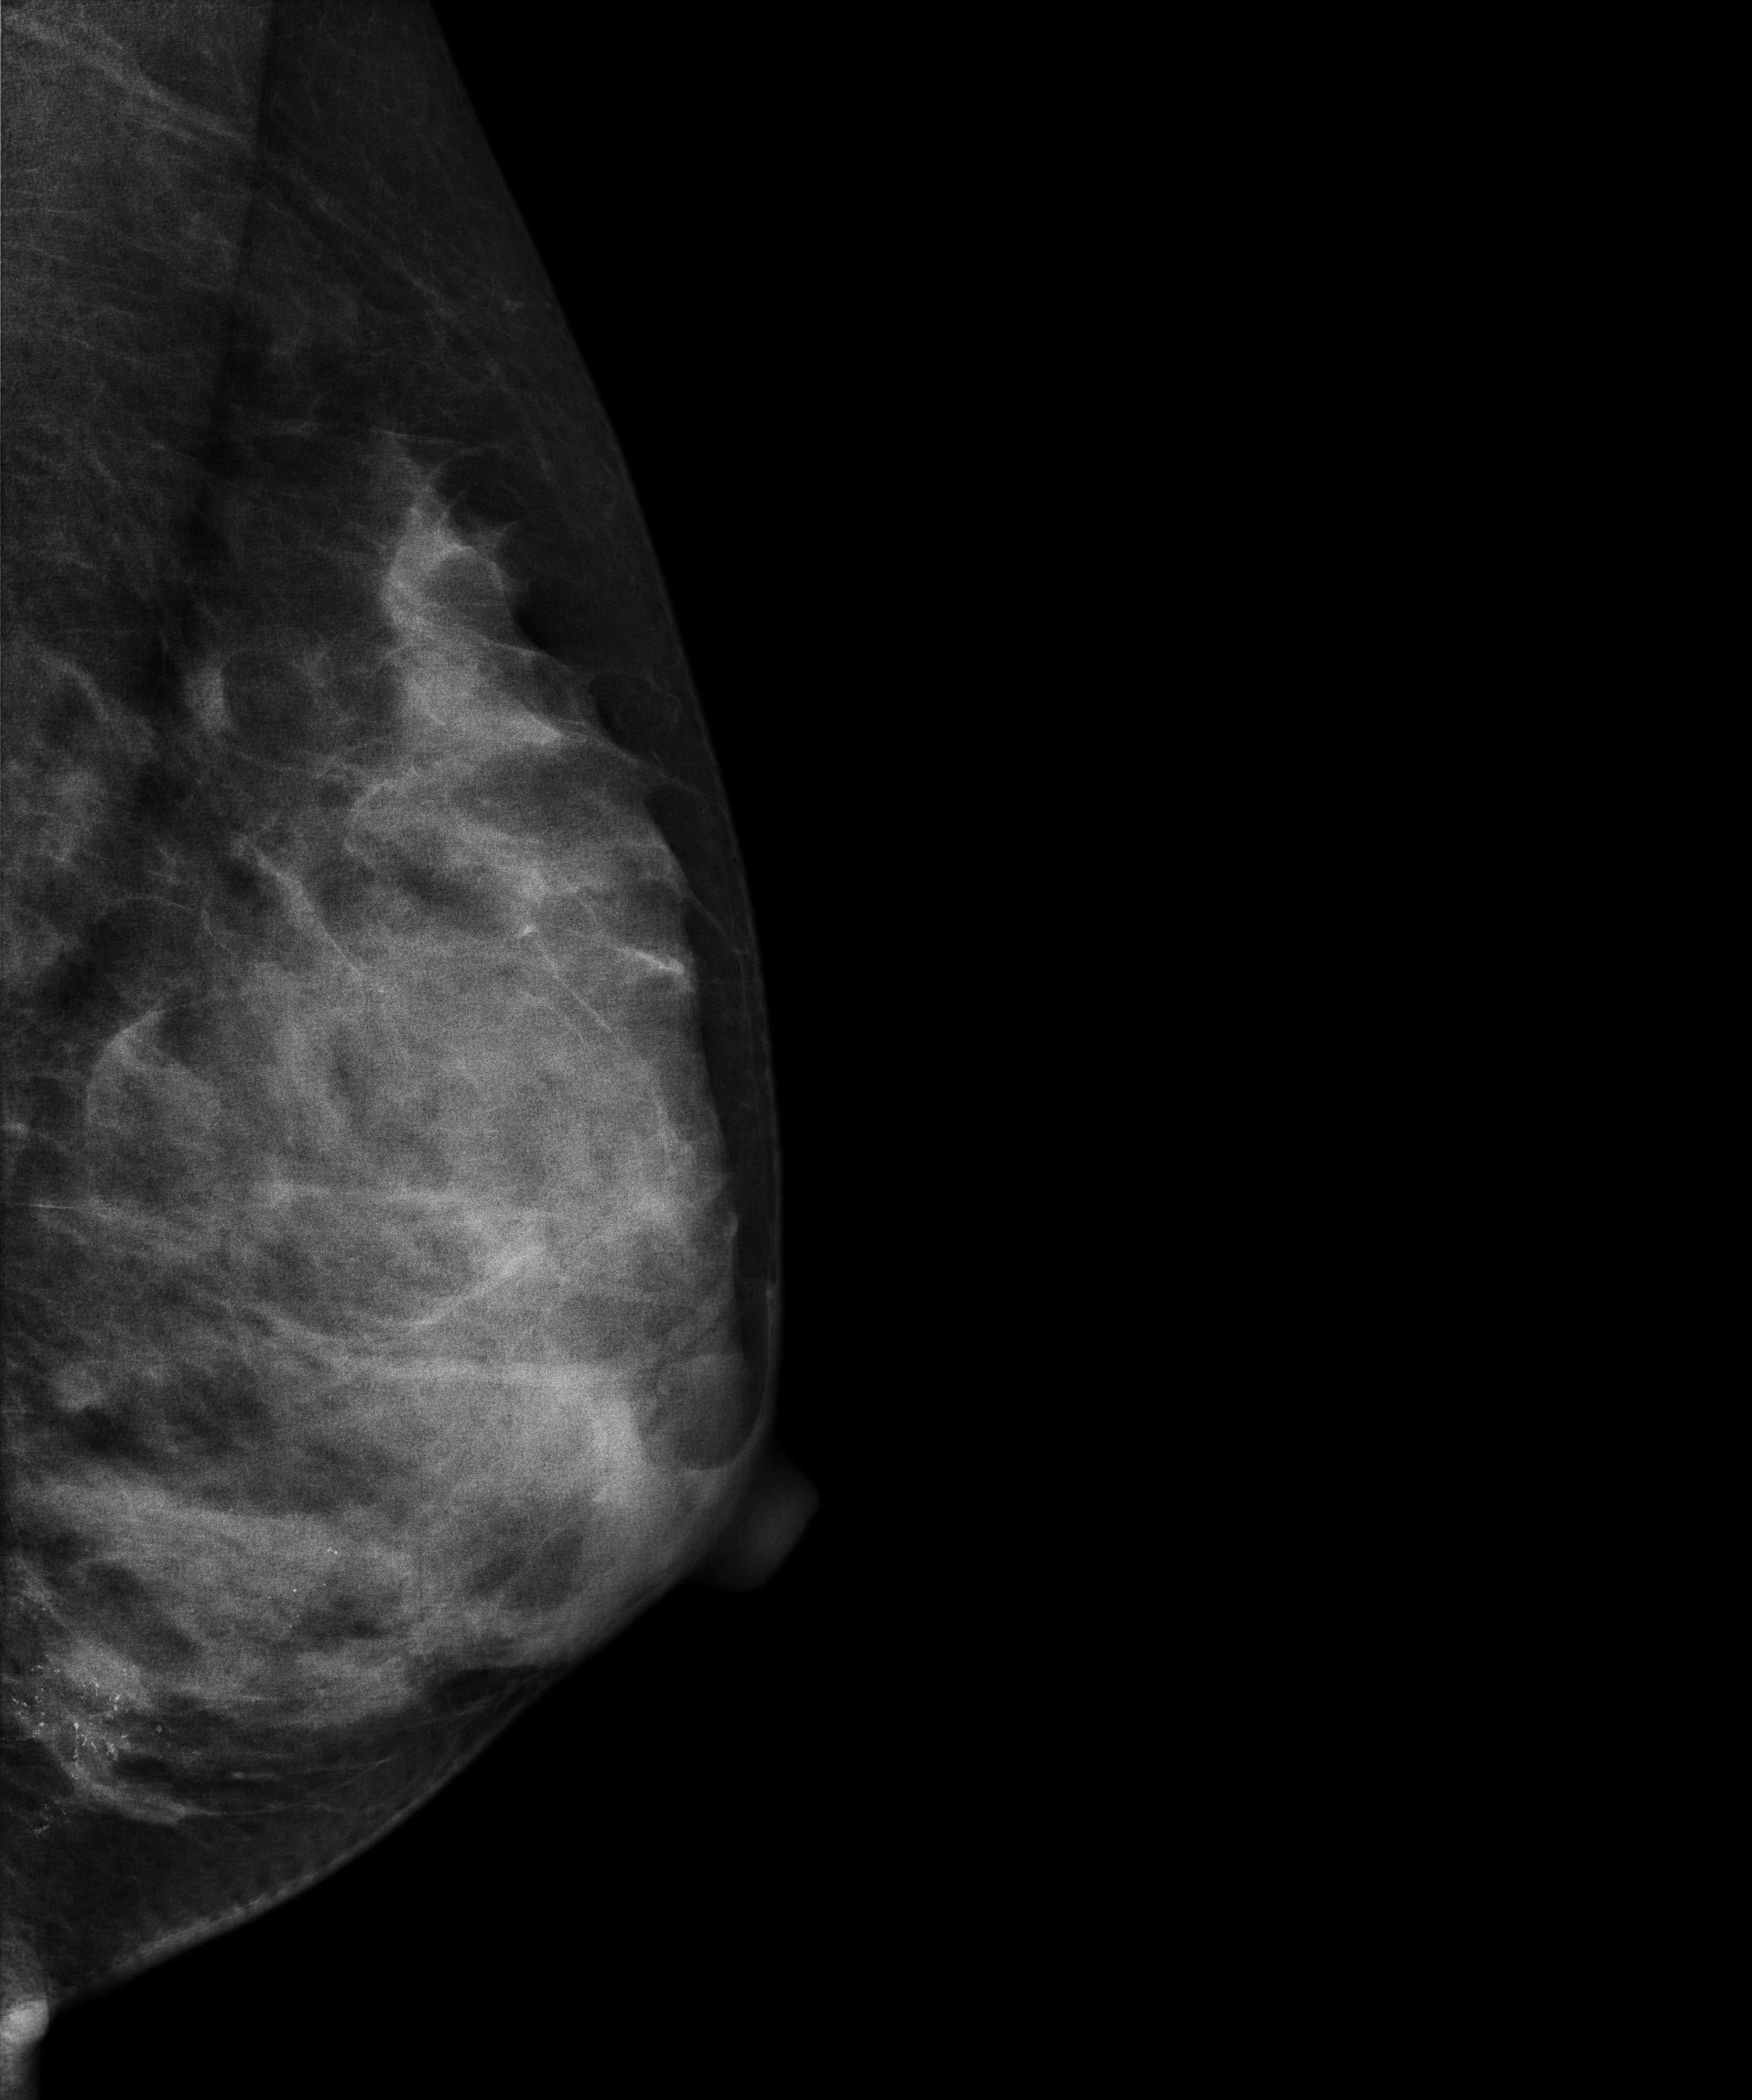
Digital mammography. Left breast, MLO projection. 38 y/o patient.
This breast has calcifications, biopsy-confirmed malignant.